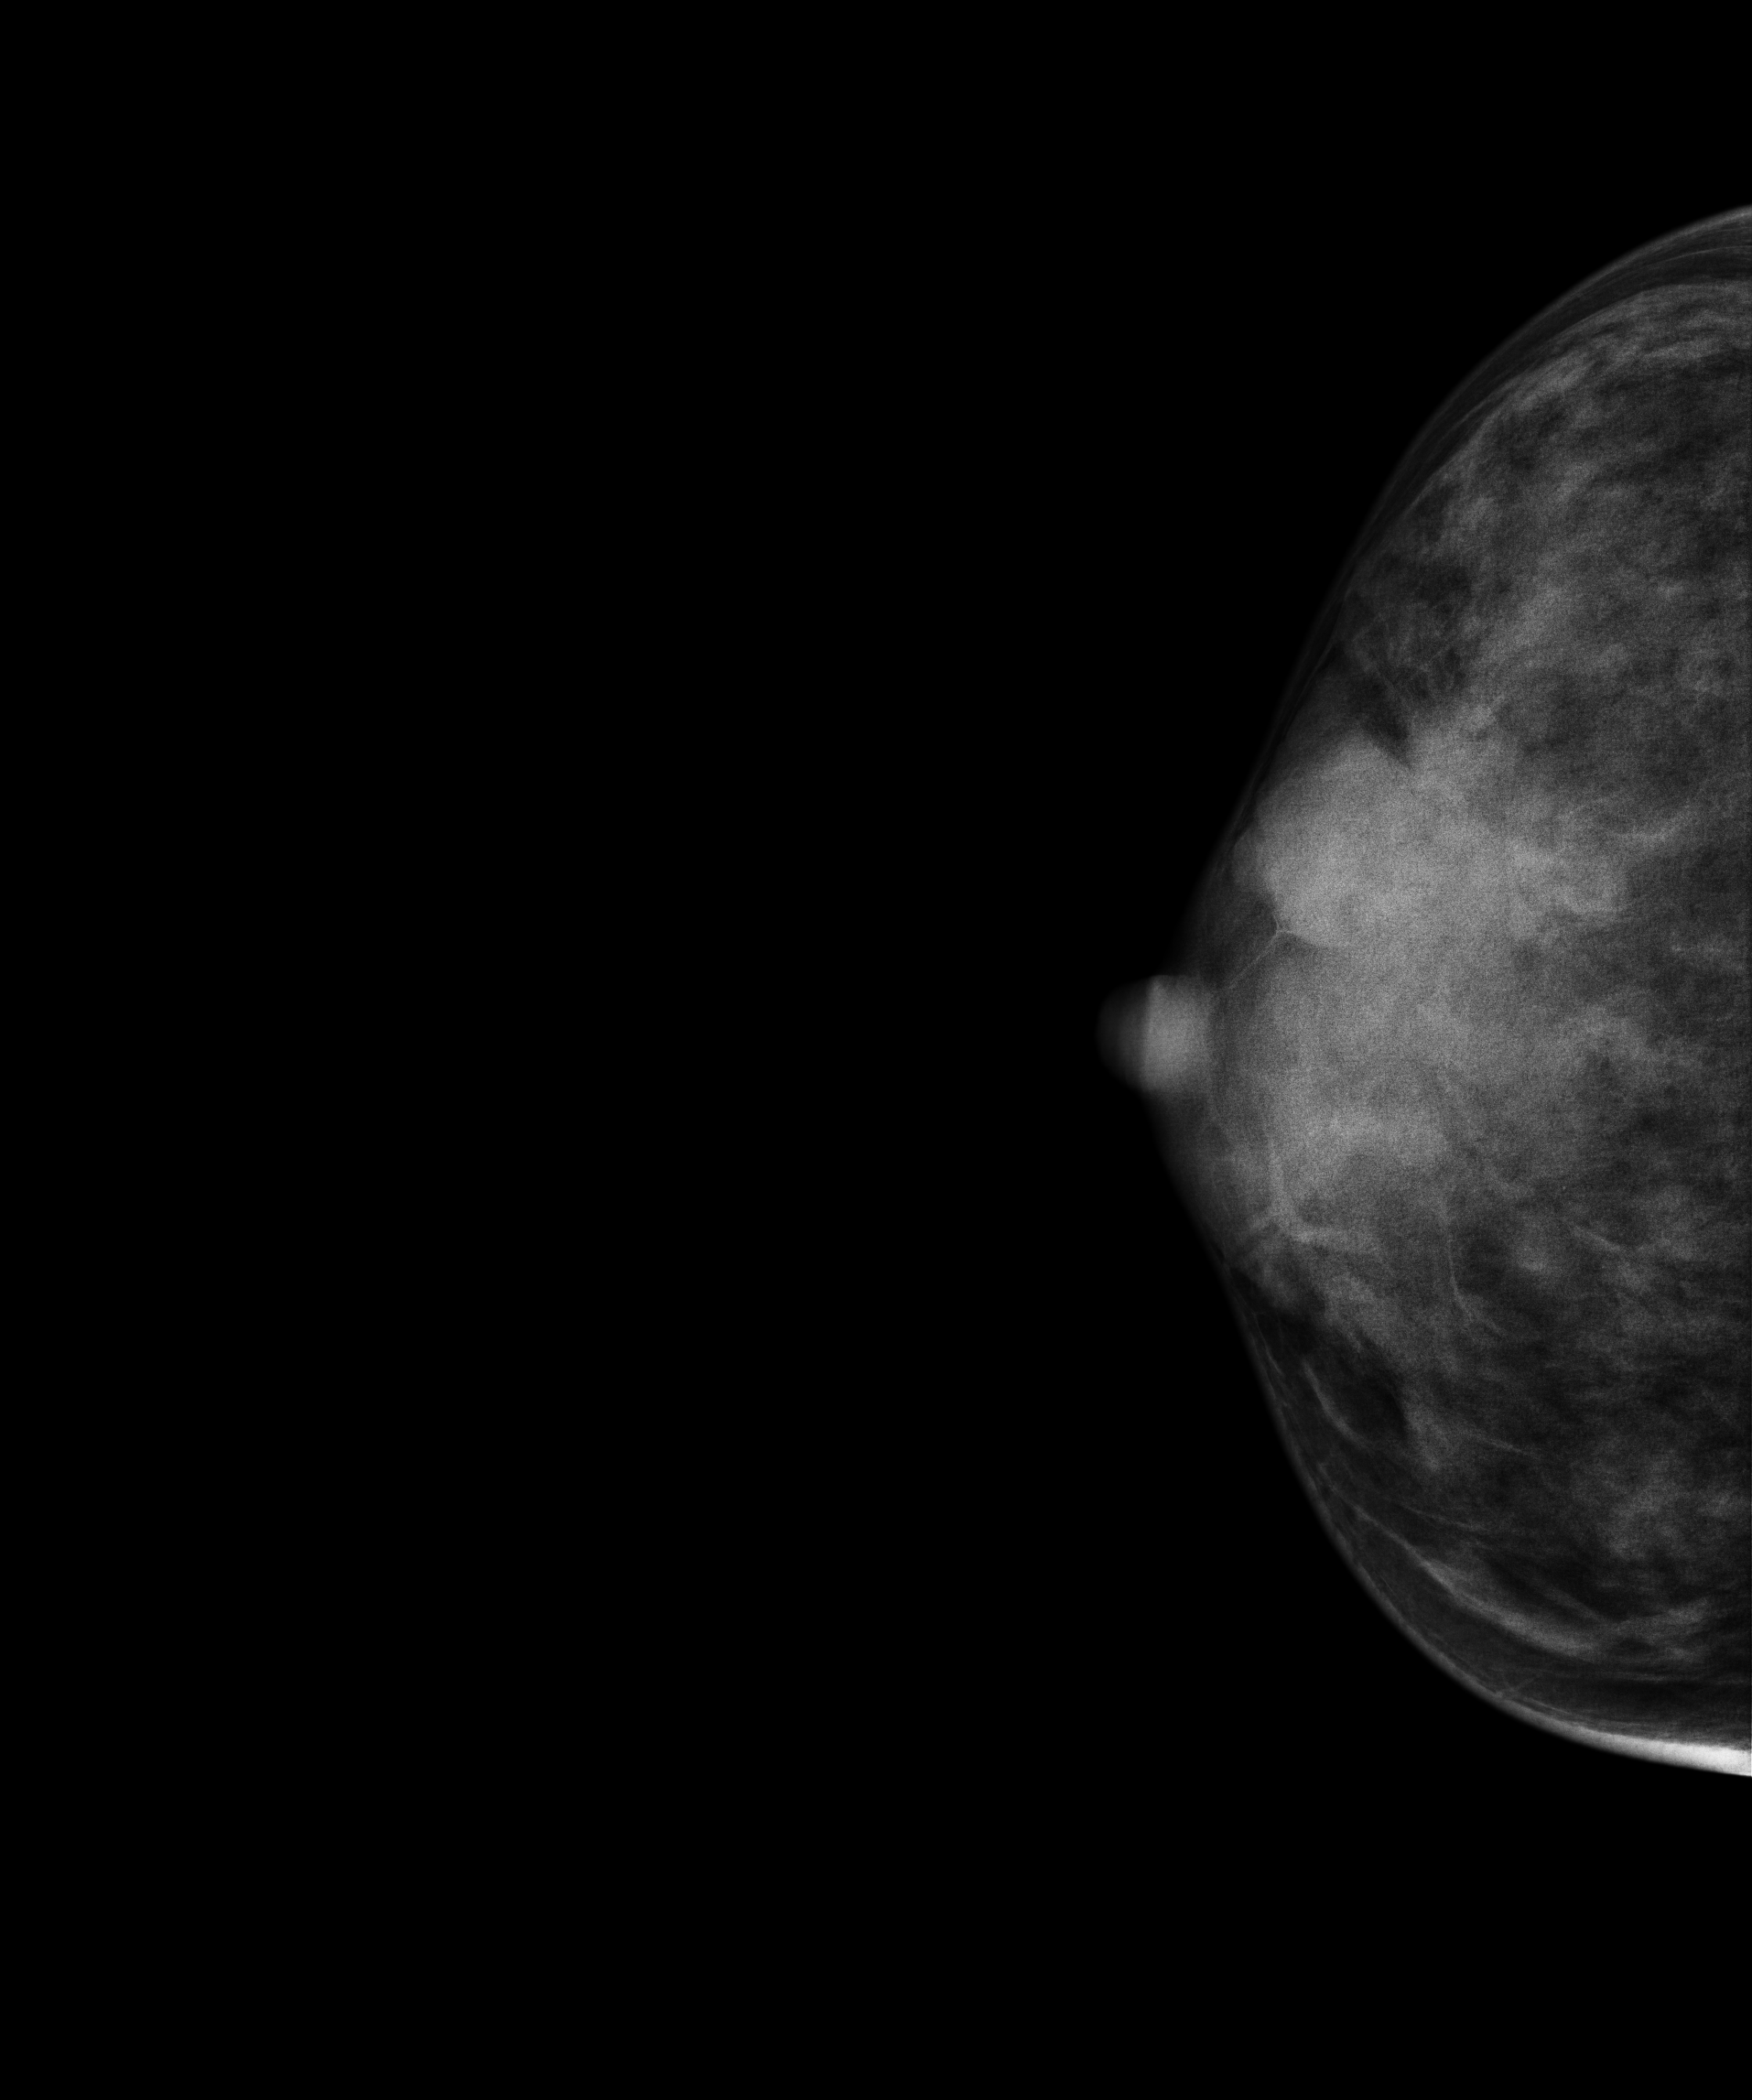
Cranio-caudal mammogram of the right breast. 37 y/o patient.
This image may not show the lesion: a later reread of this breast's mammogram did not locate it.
This breast has a mass, biopsy-proven benign.